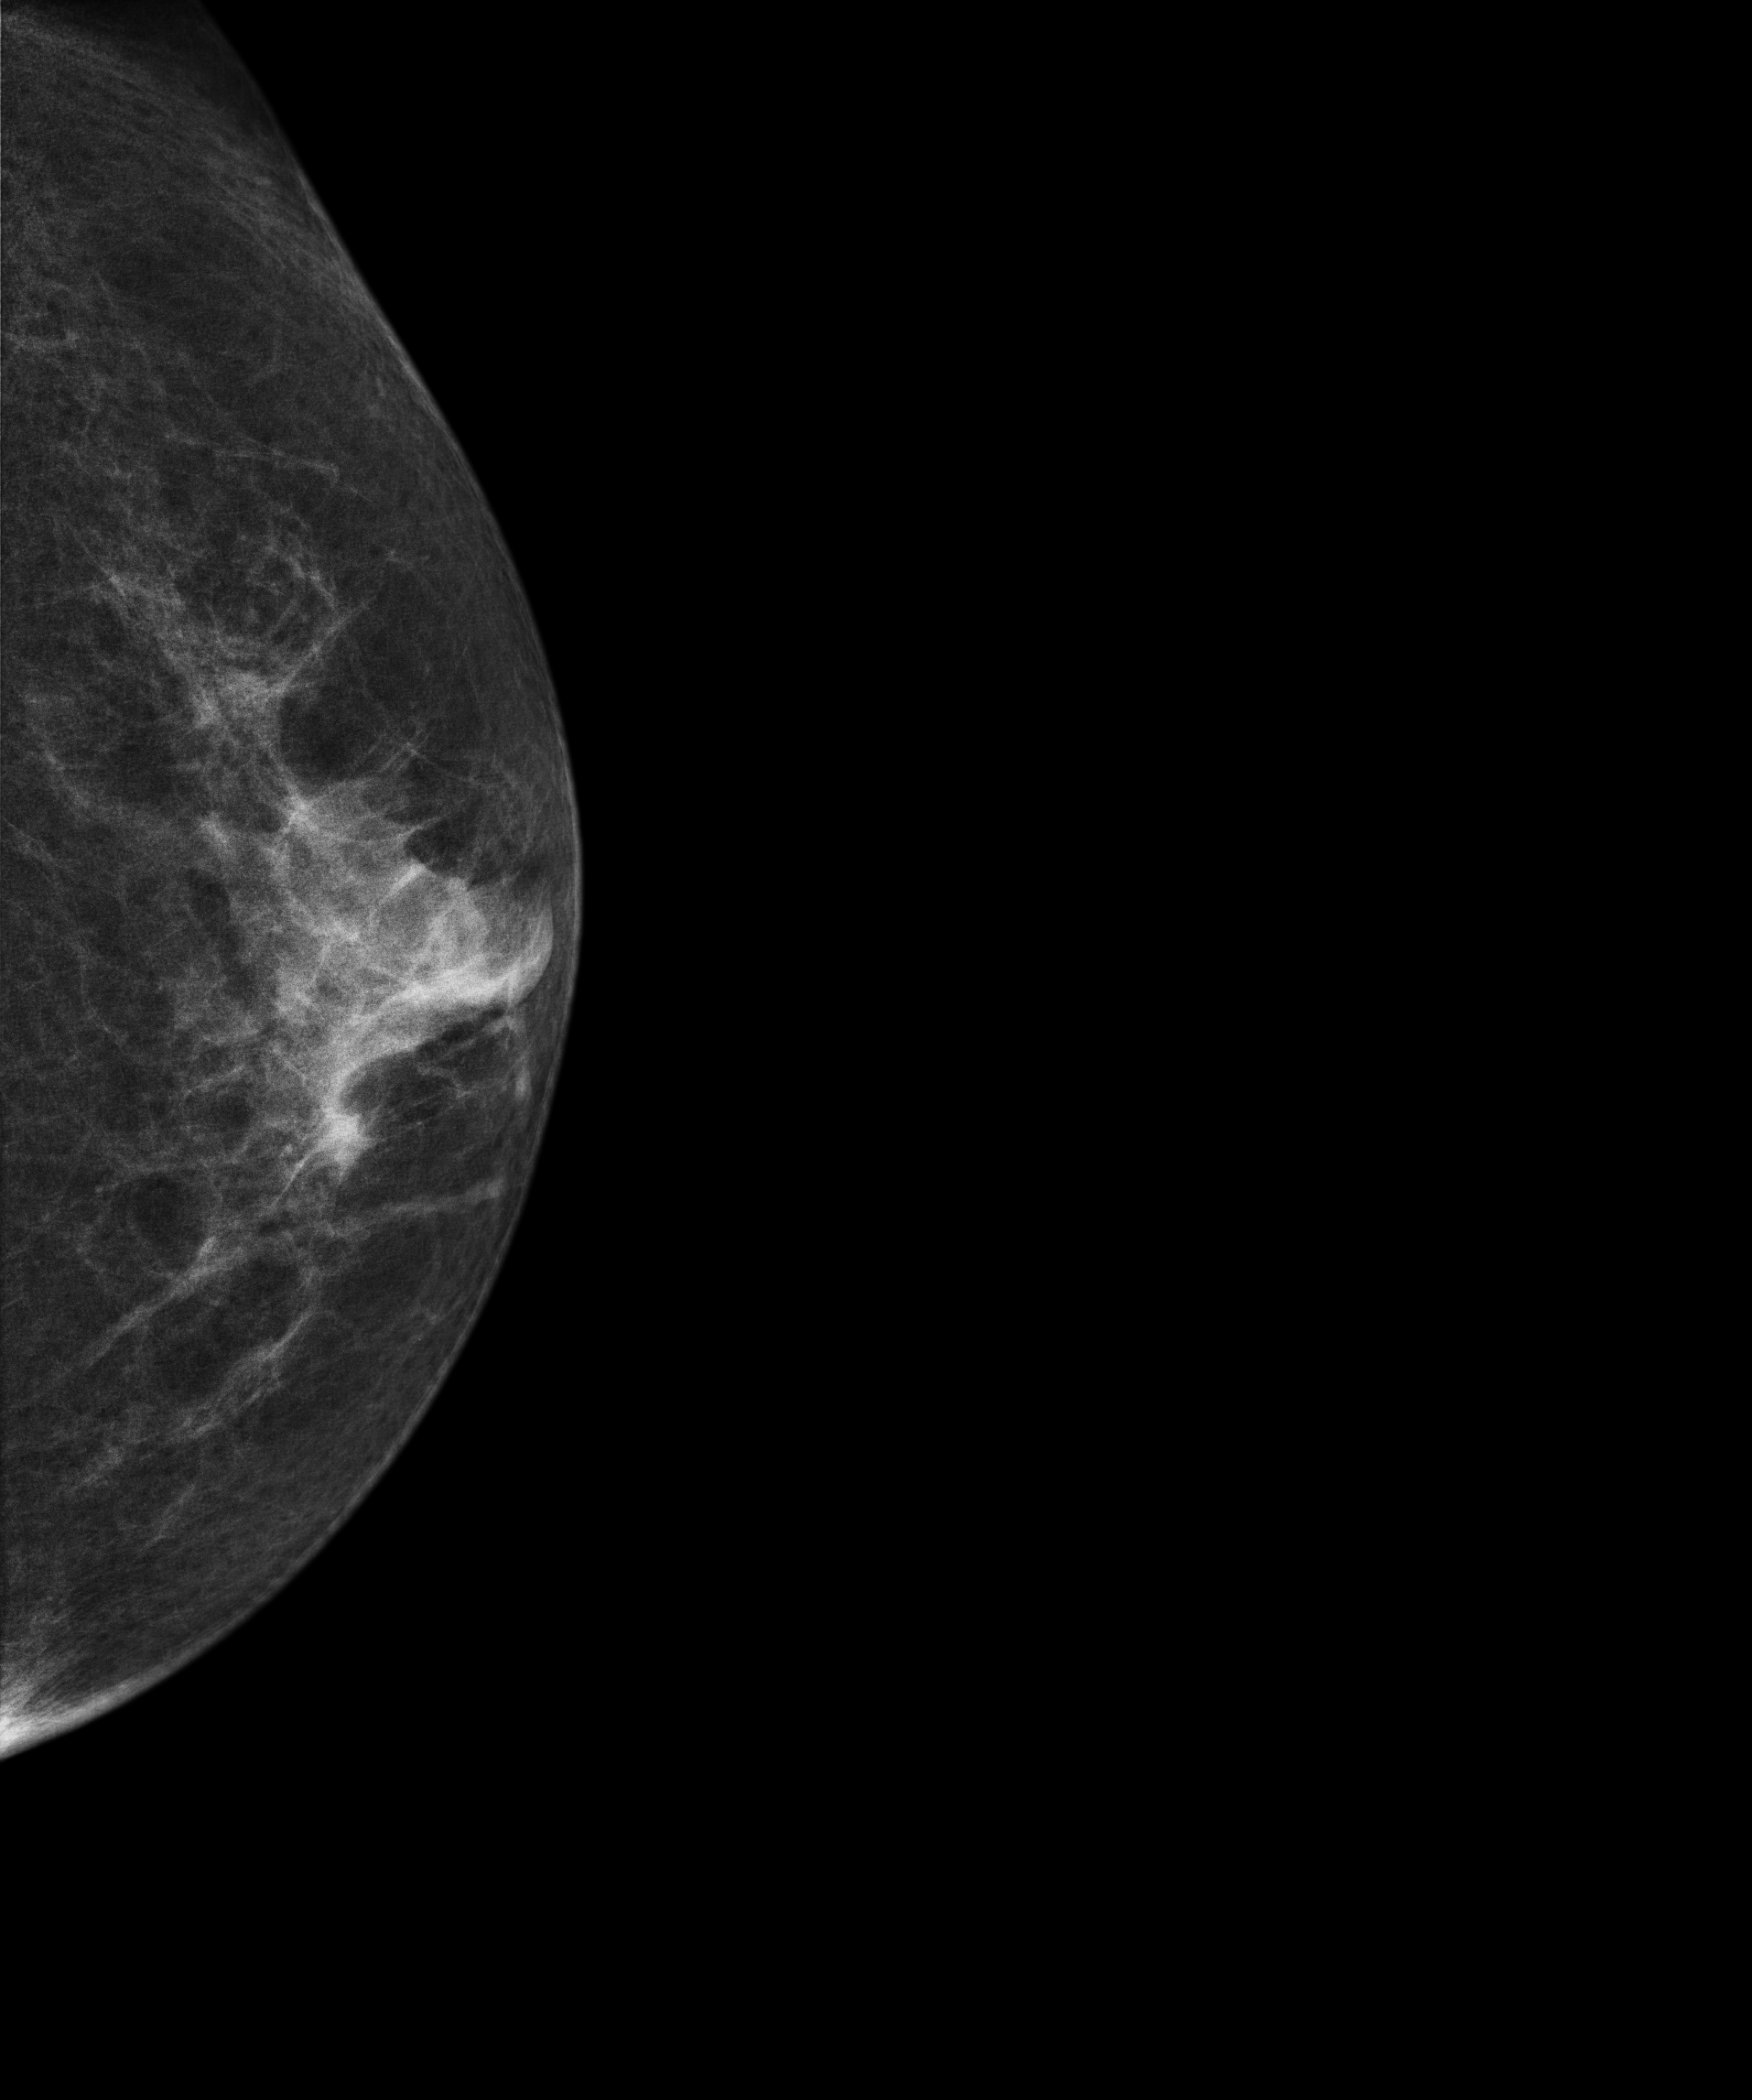
Left-breast mammogram, CC. 57 y/o patient.
Contralateral breast — no documented abnormality on this side.